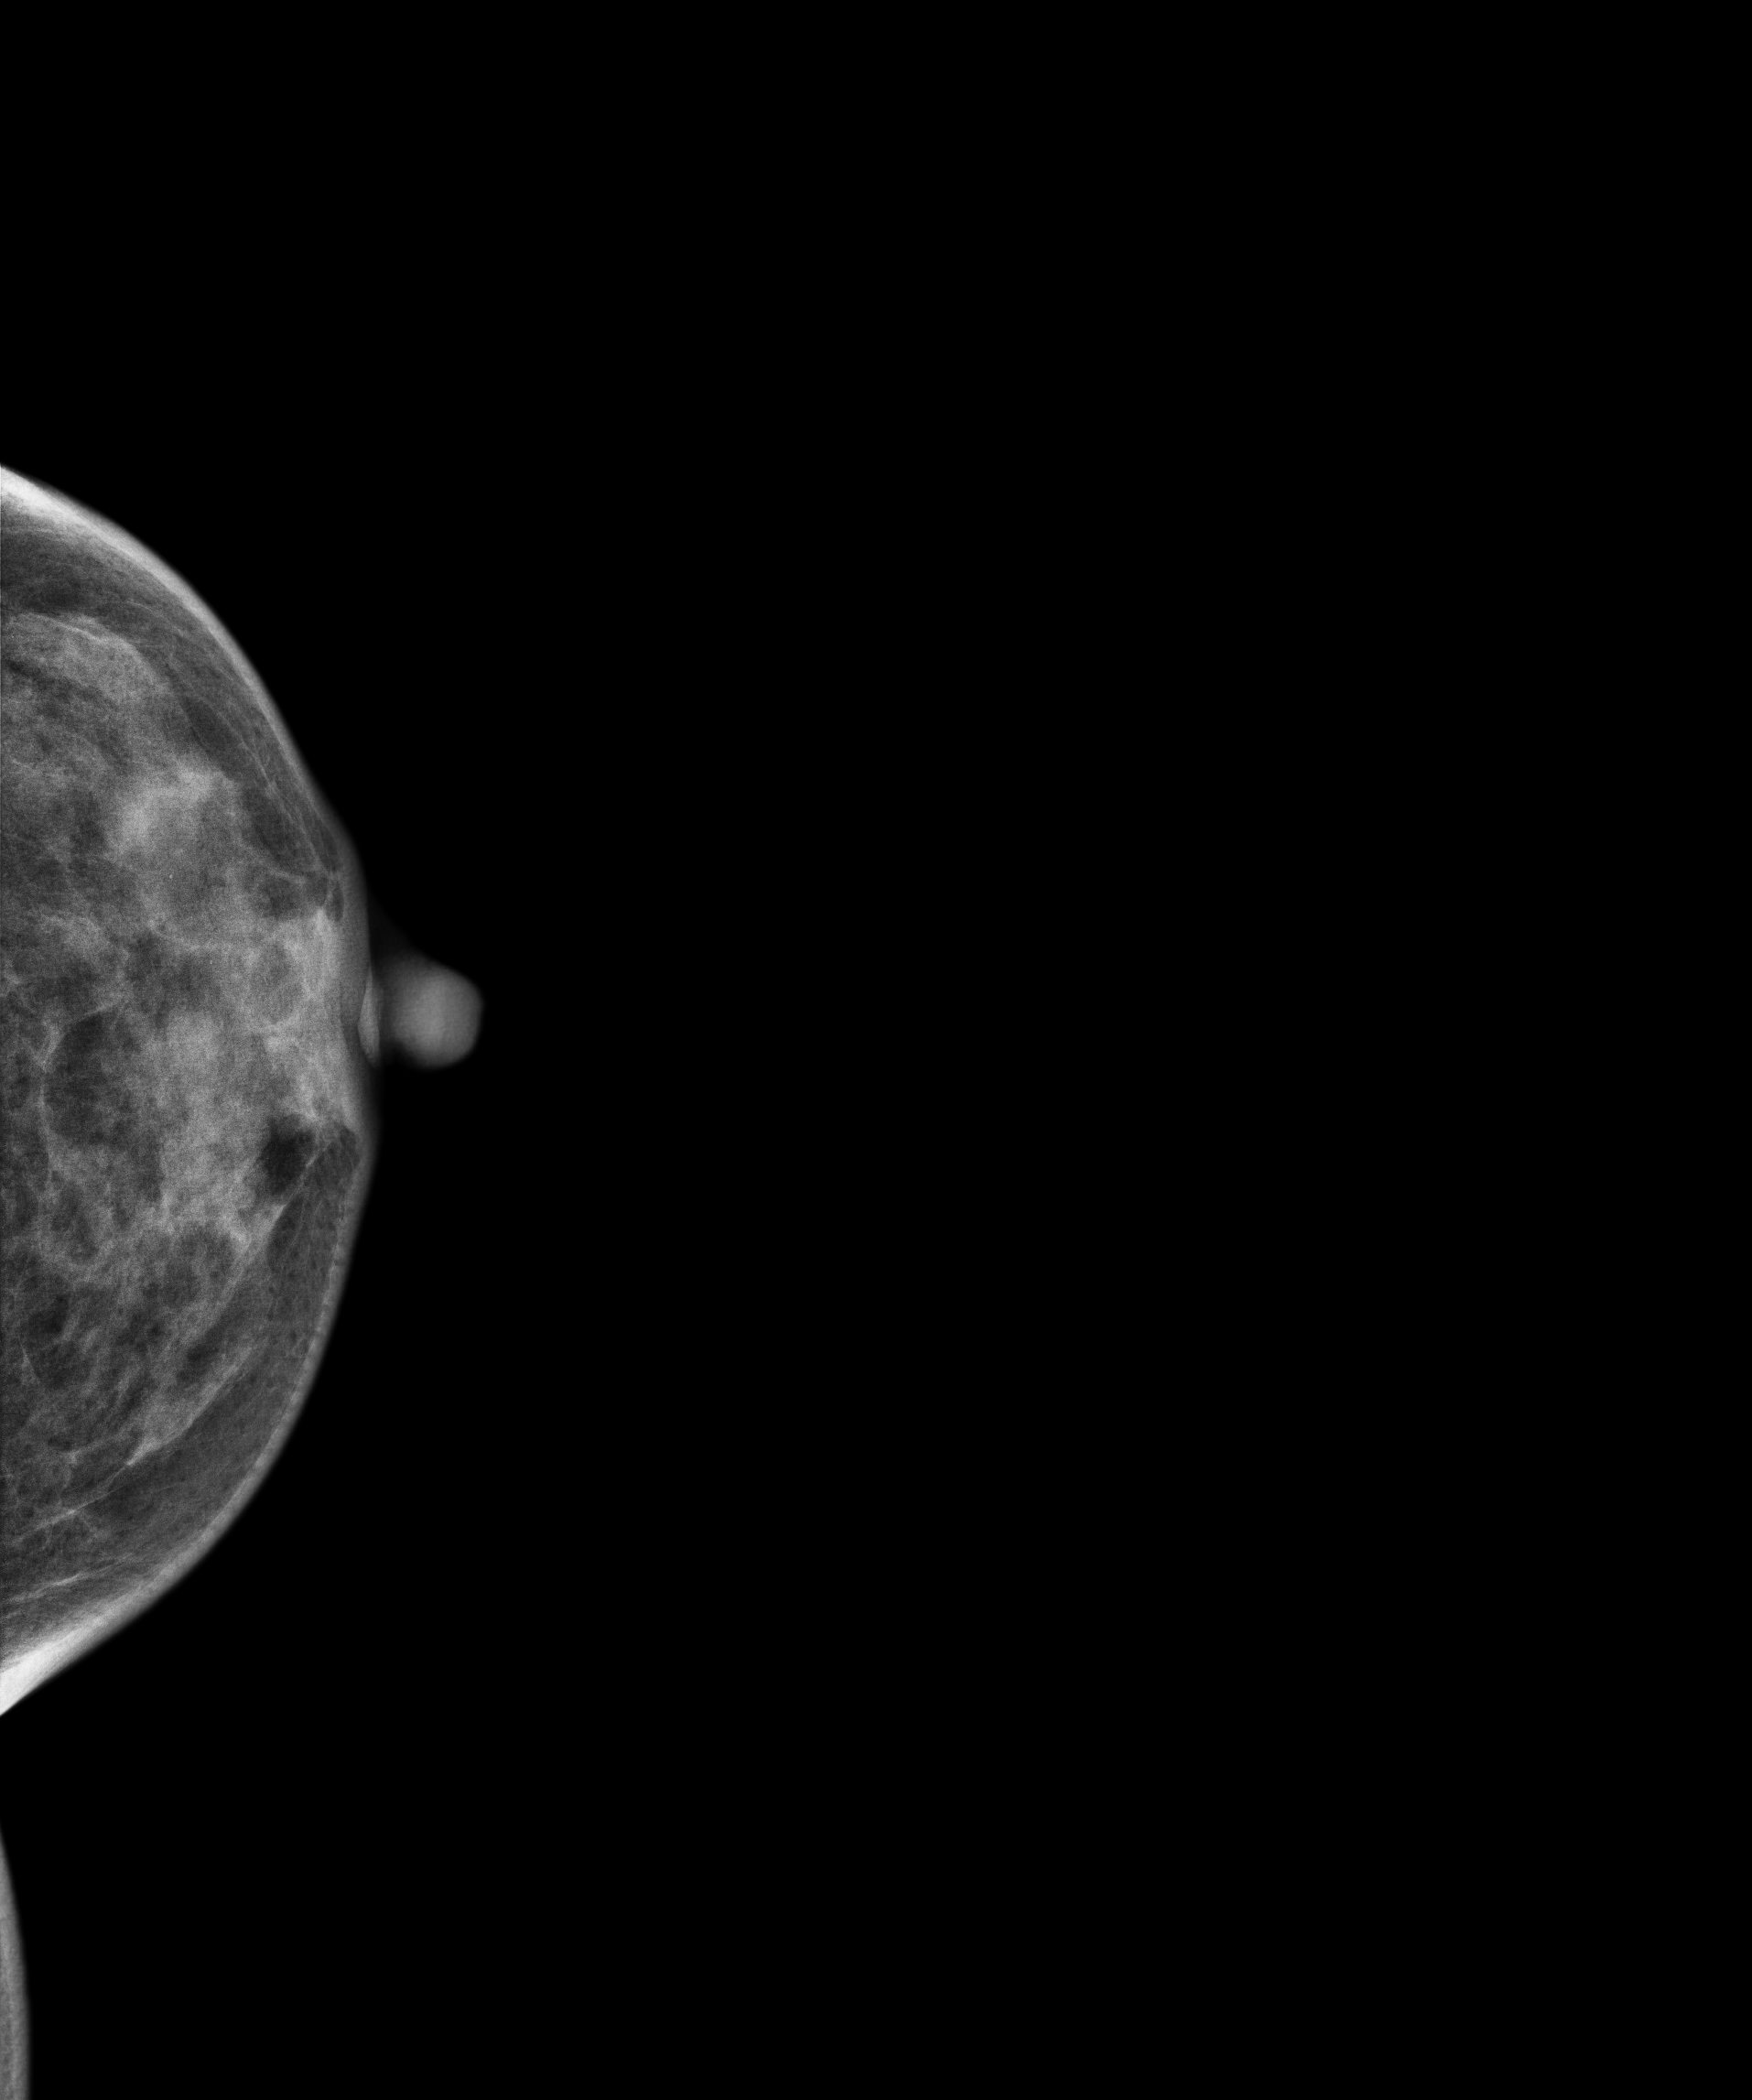
Cranio-caudal mammogram of the left breast. 39 y/o patient.
This breast has a mass, biopsy-confirmed malignant. Molecular subtype: luminal A.